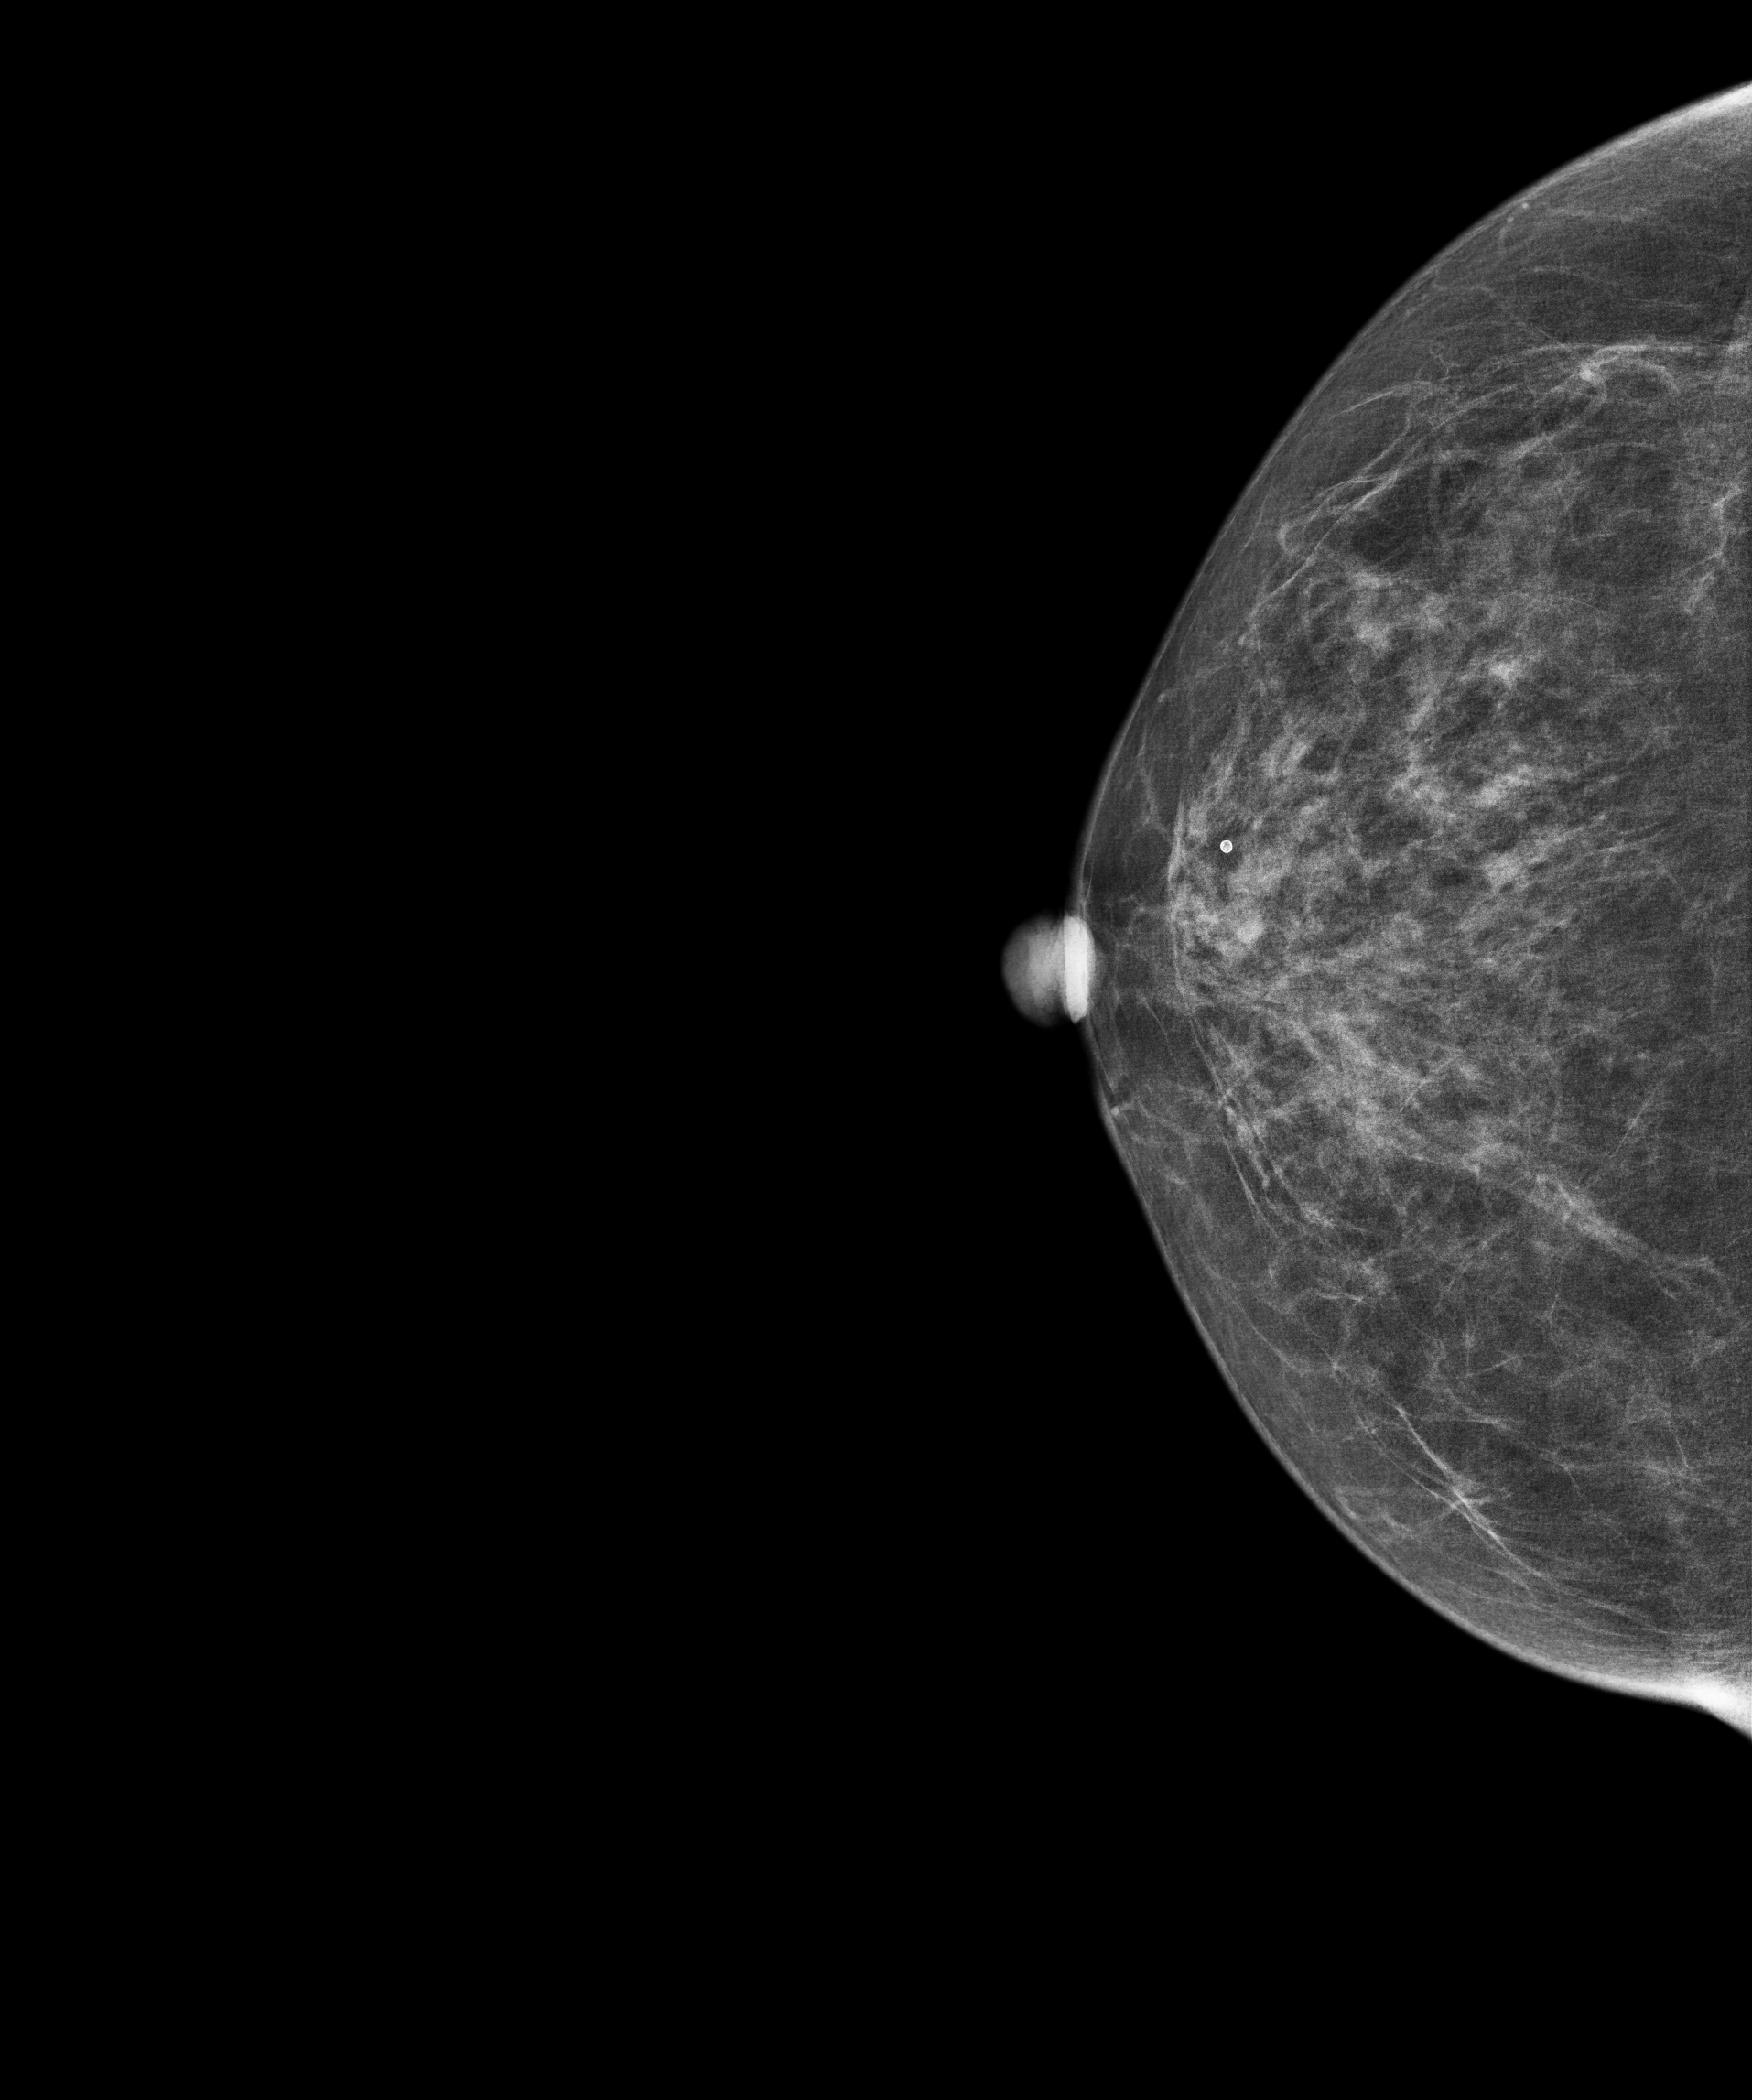
Cranio-caudal mammogram of the right breast. 59 y/o patient.
Contralateral breast — no documented abnormality on this side.